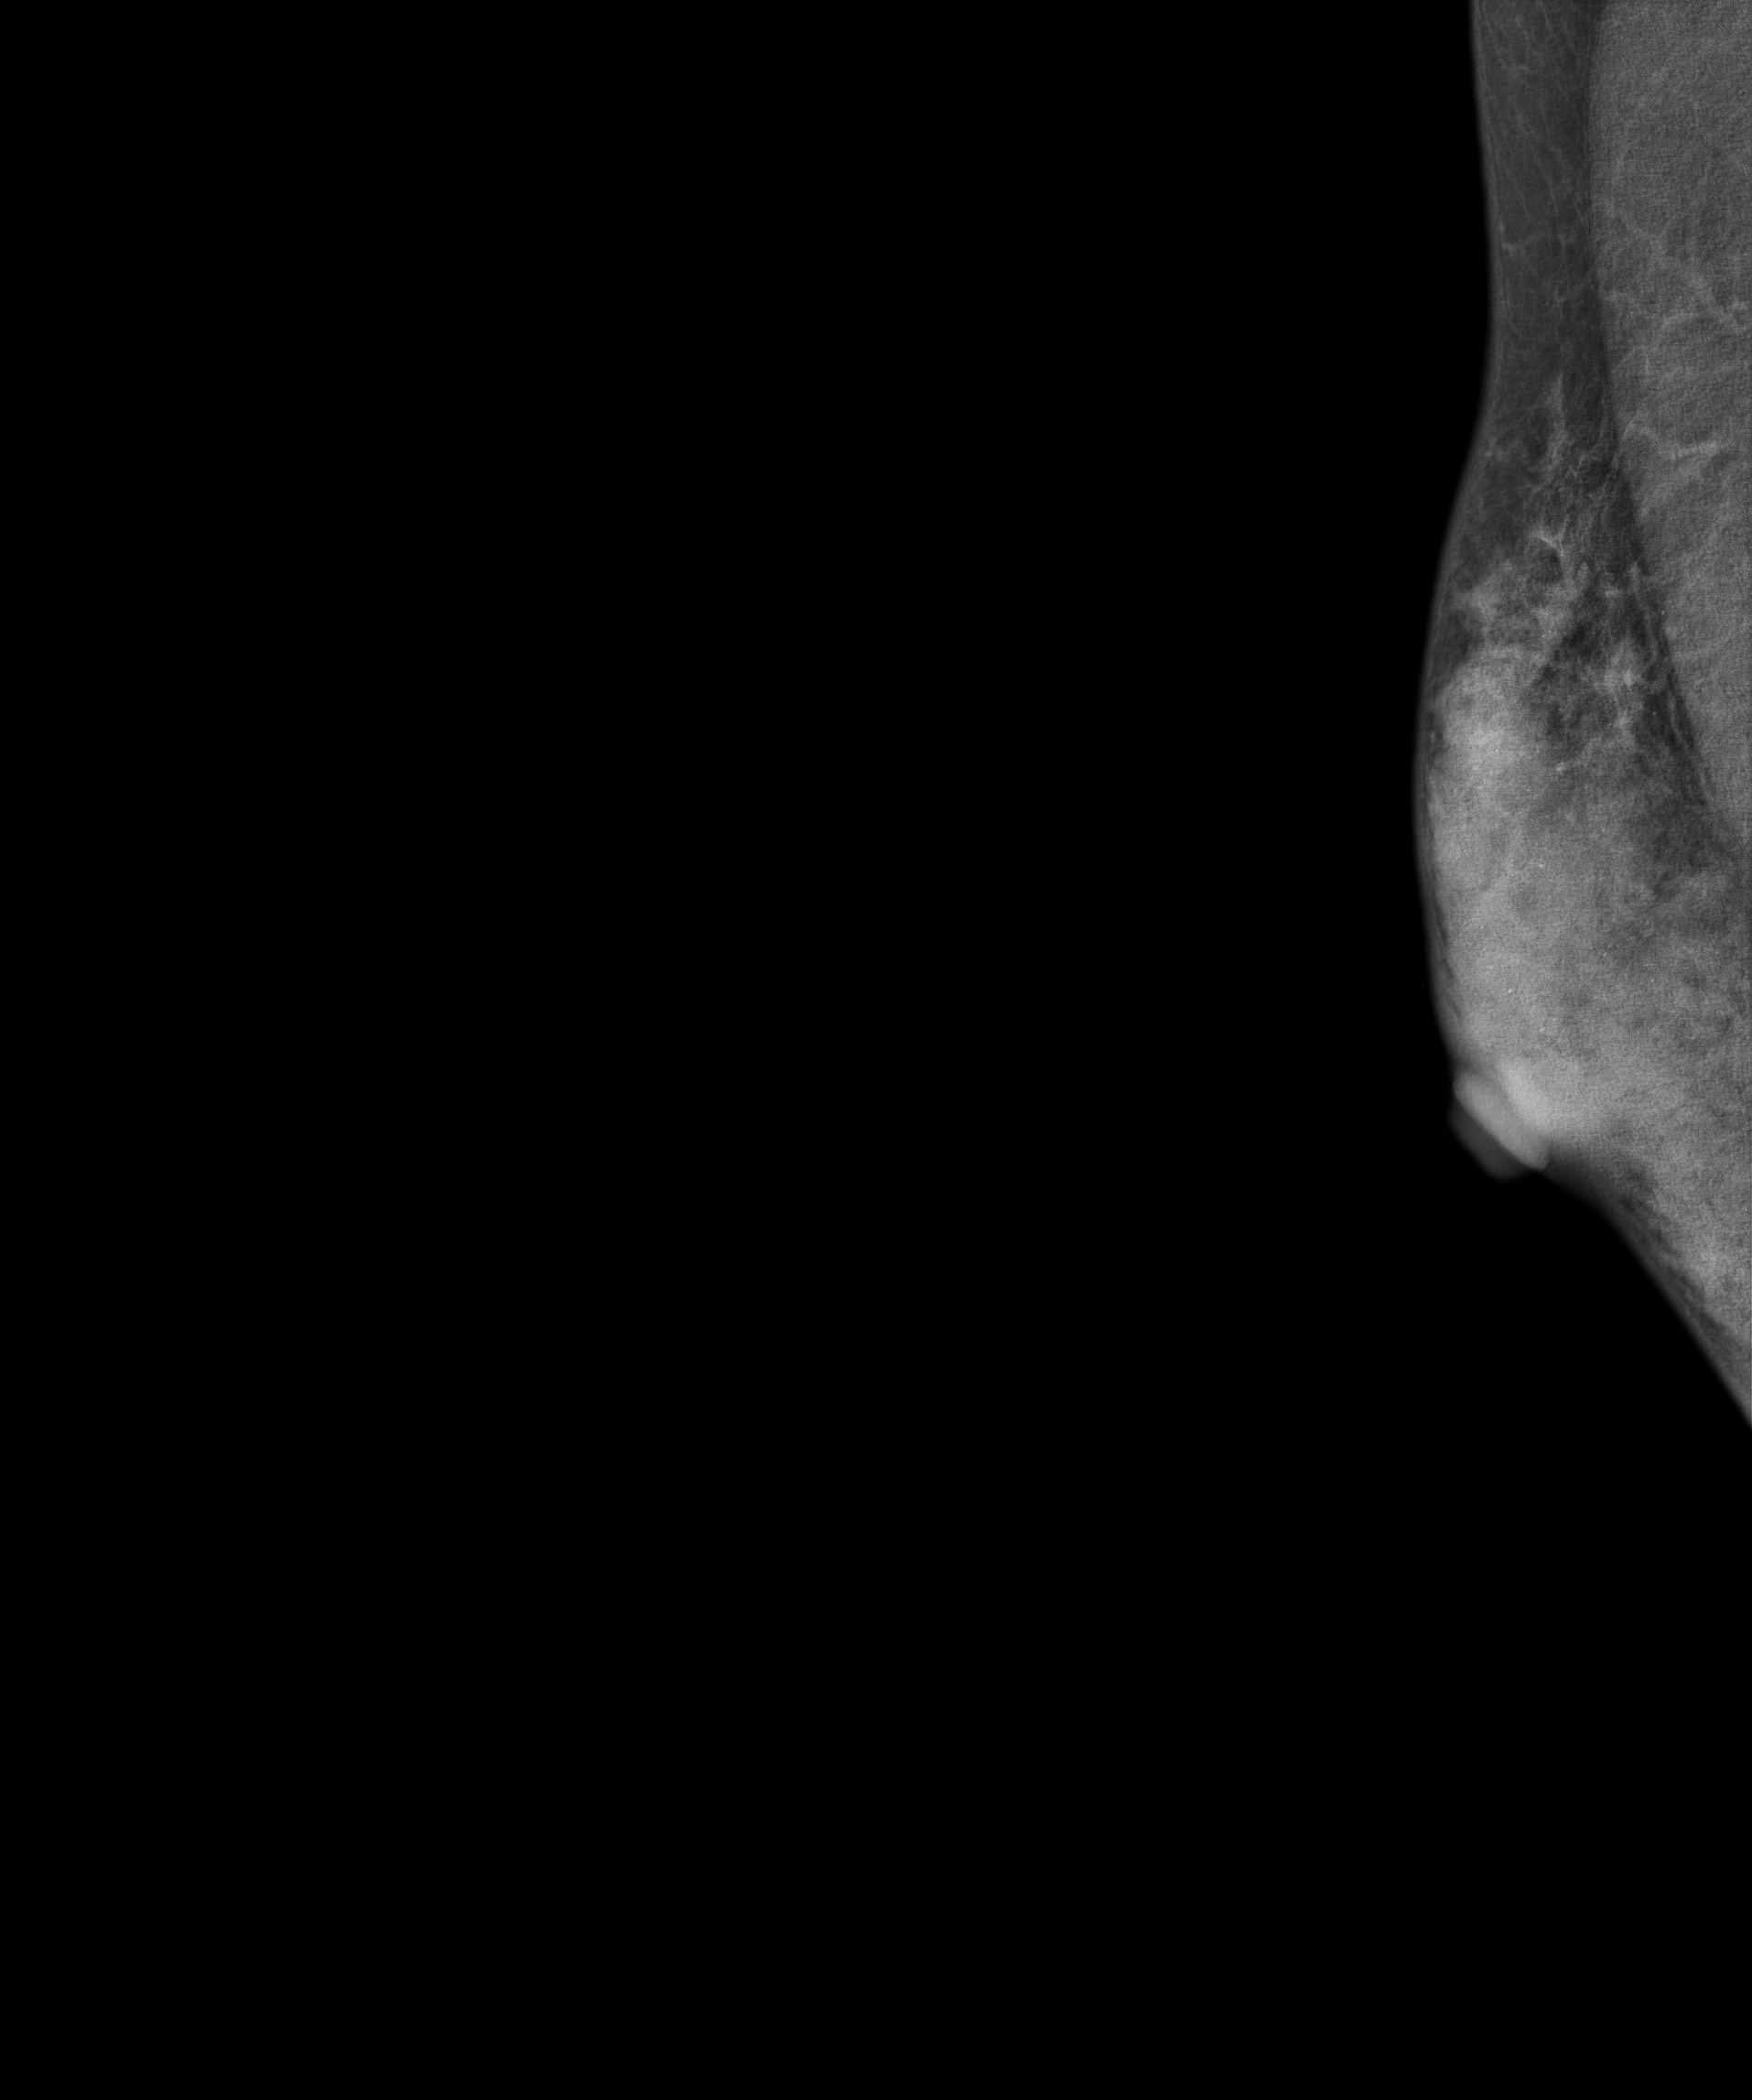
Right-breast mammogram, MLO. Patient age 44.
Contralateral breast — no documented abnormality on this side.